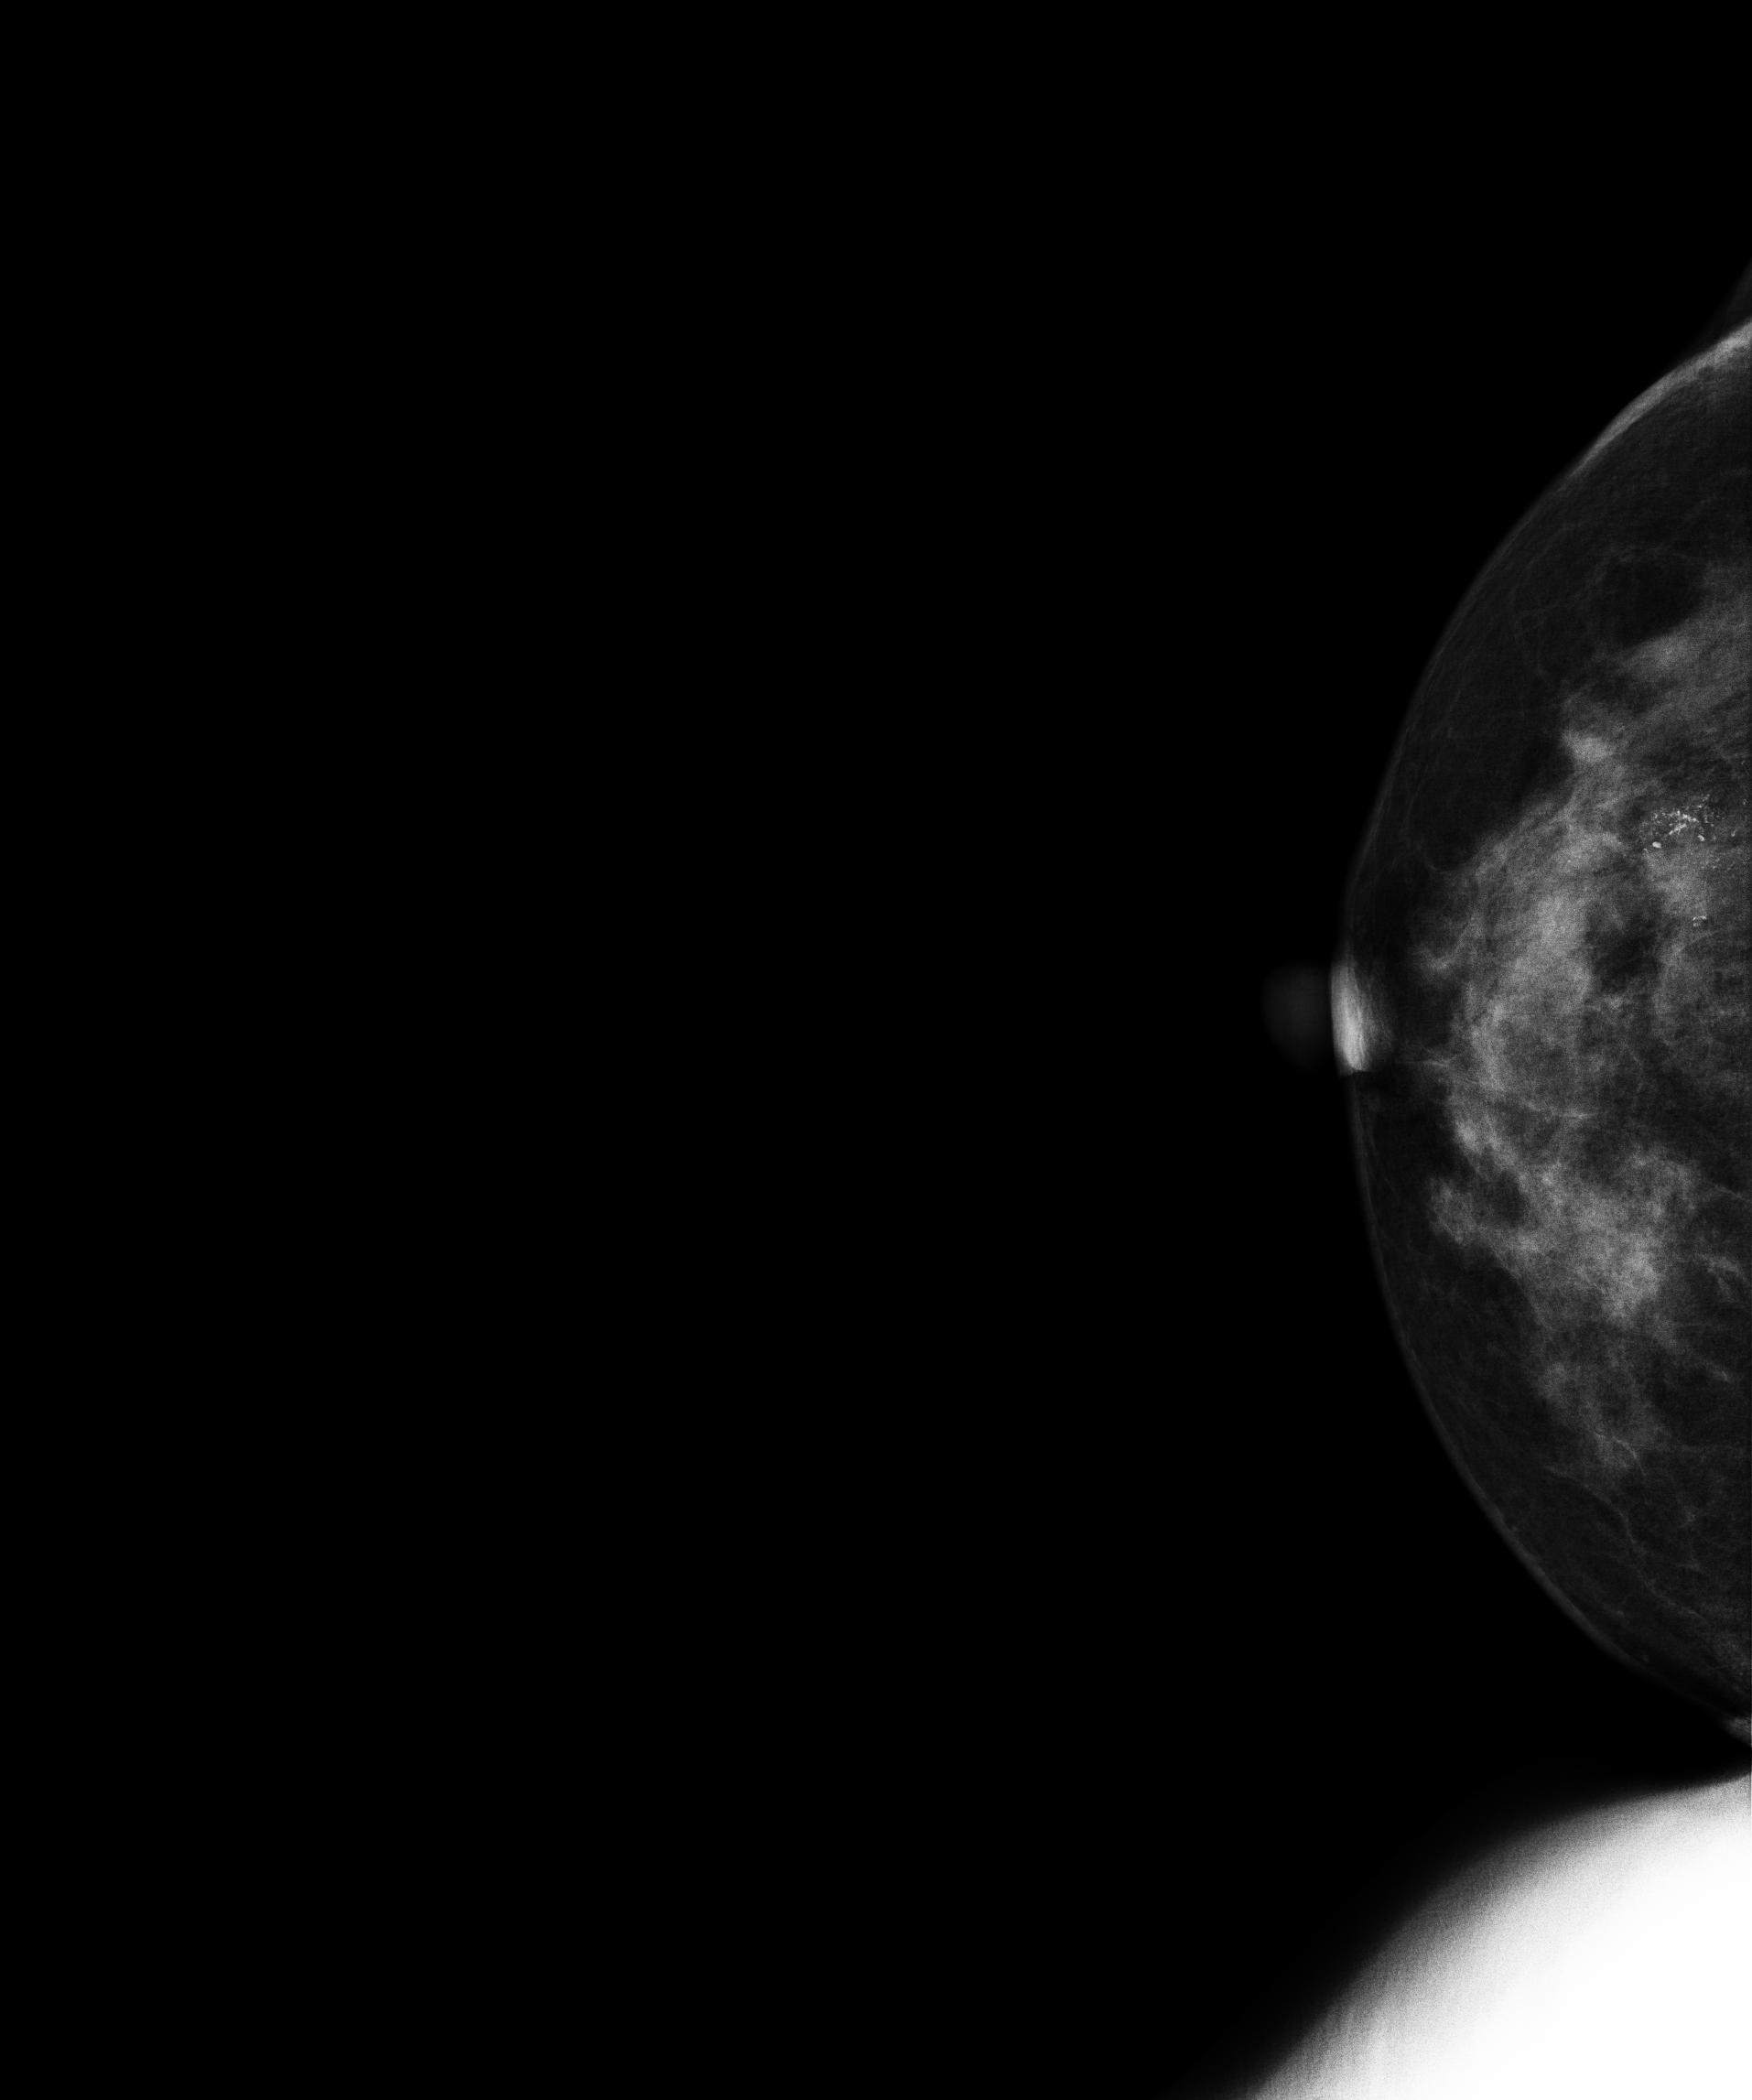
Mammogram, right breast, CC view. Patient age 45.
This breast has calcifications, pathology-confirmed malignant.